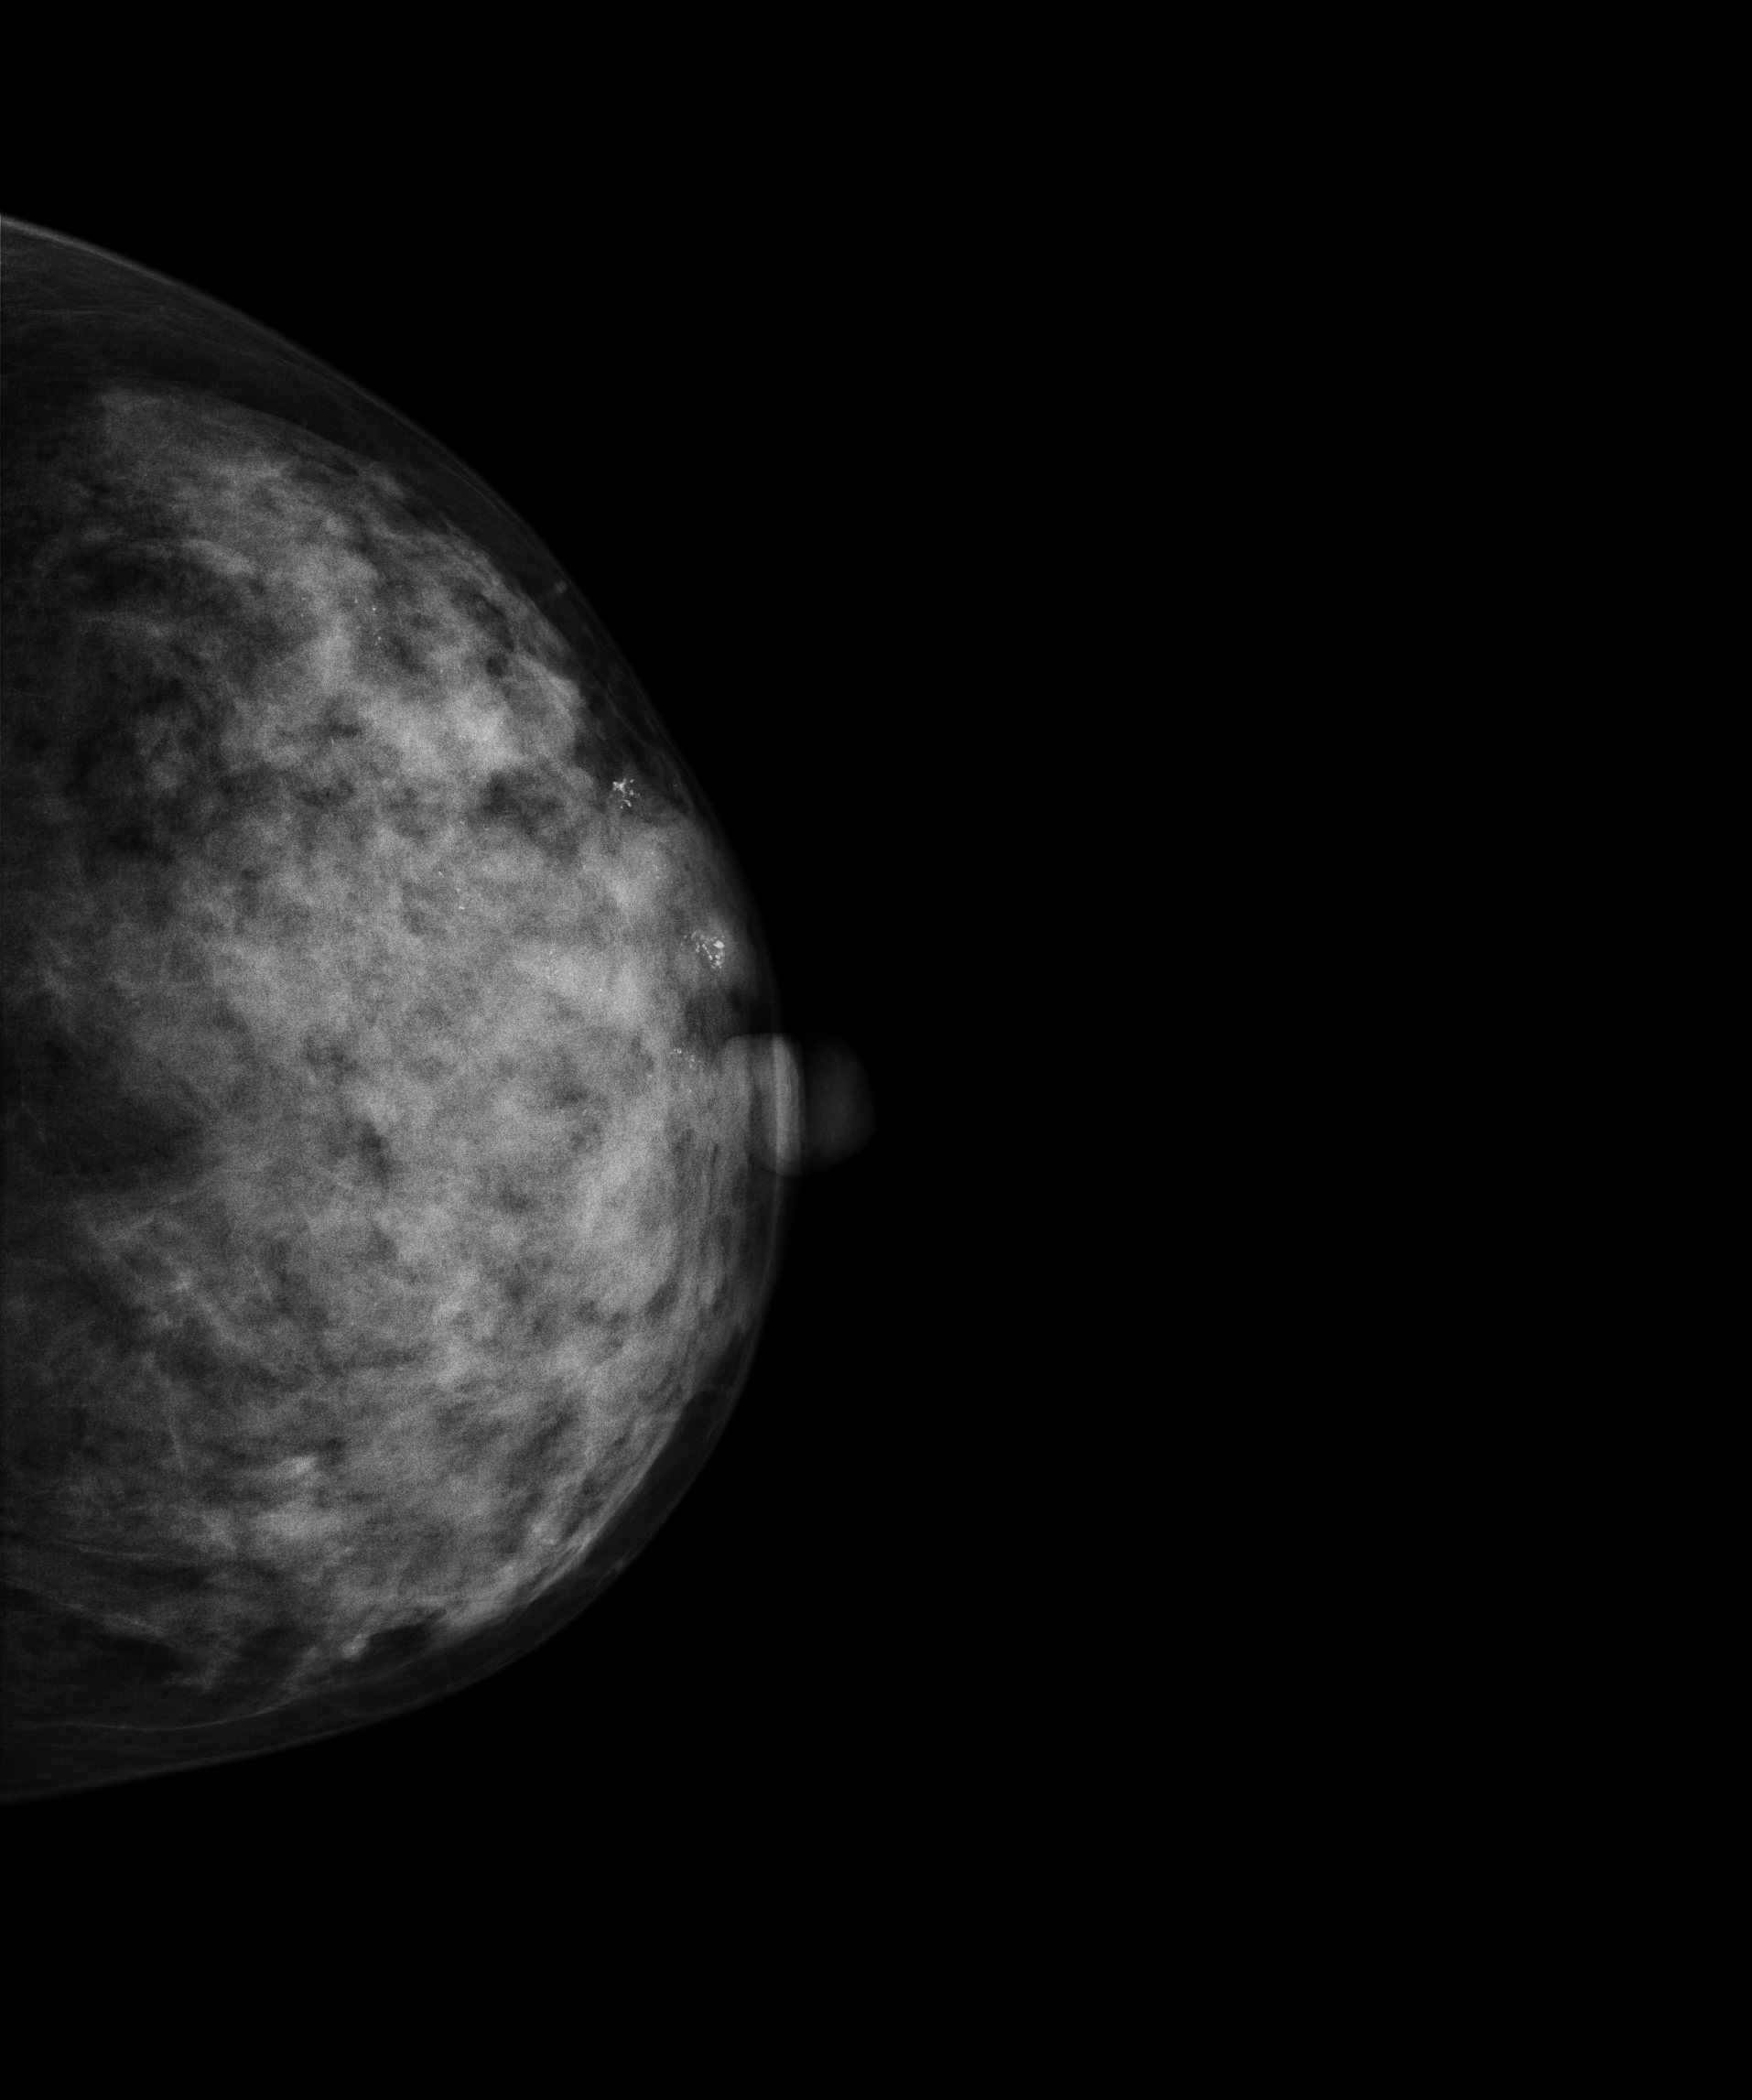
Mammogram, left breast, CC view. 46-year-old patient.
This breast has calcifications, histologically confirmed malignant.